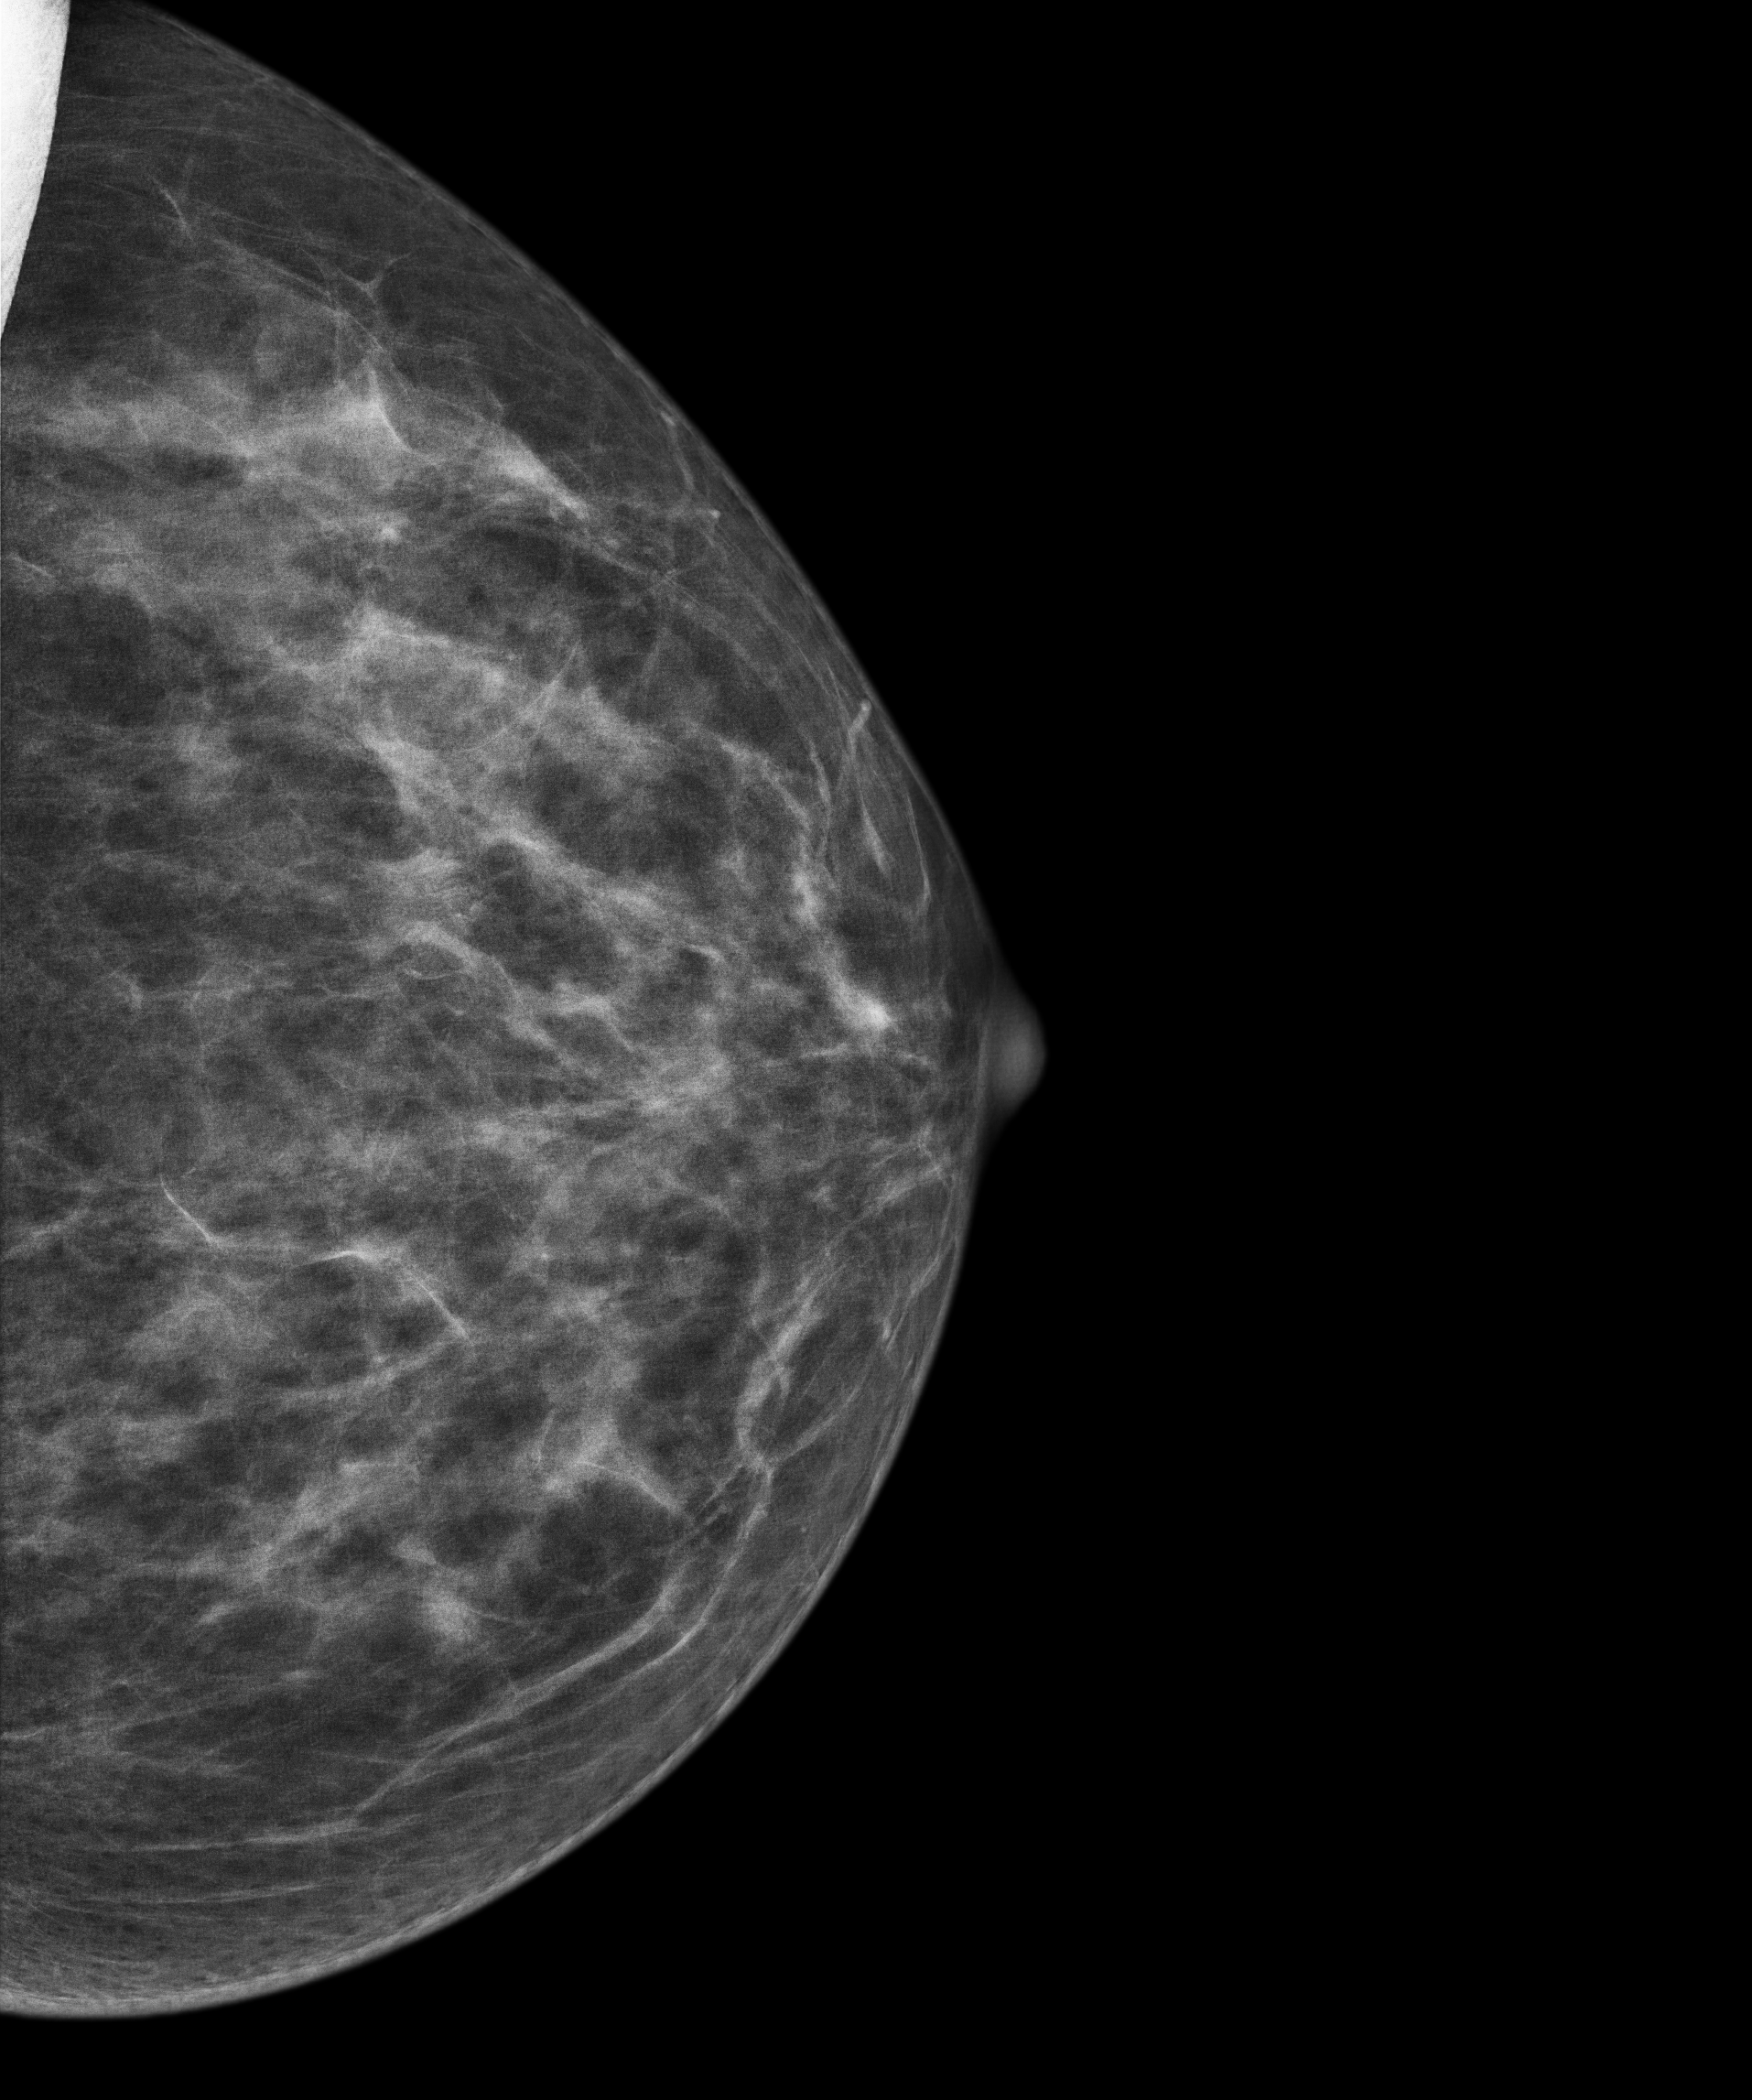
Digital mammography. Left breast, cranio-caudal projection. 51-year-old patient.
Contralateral breast — no documented abnormality on this side.